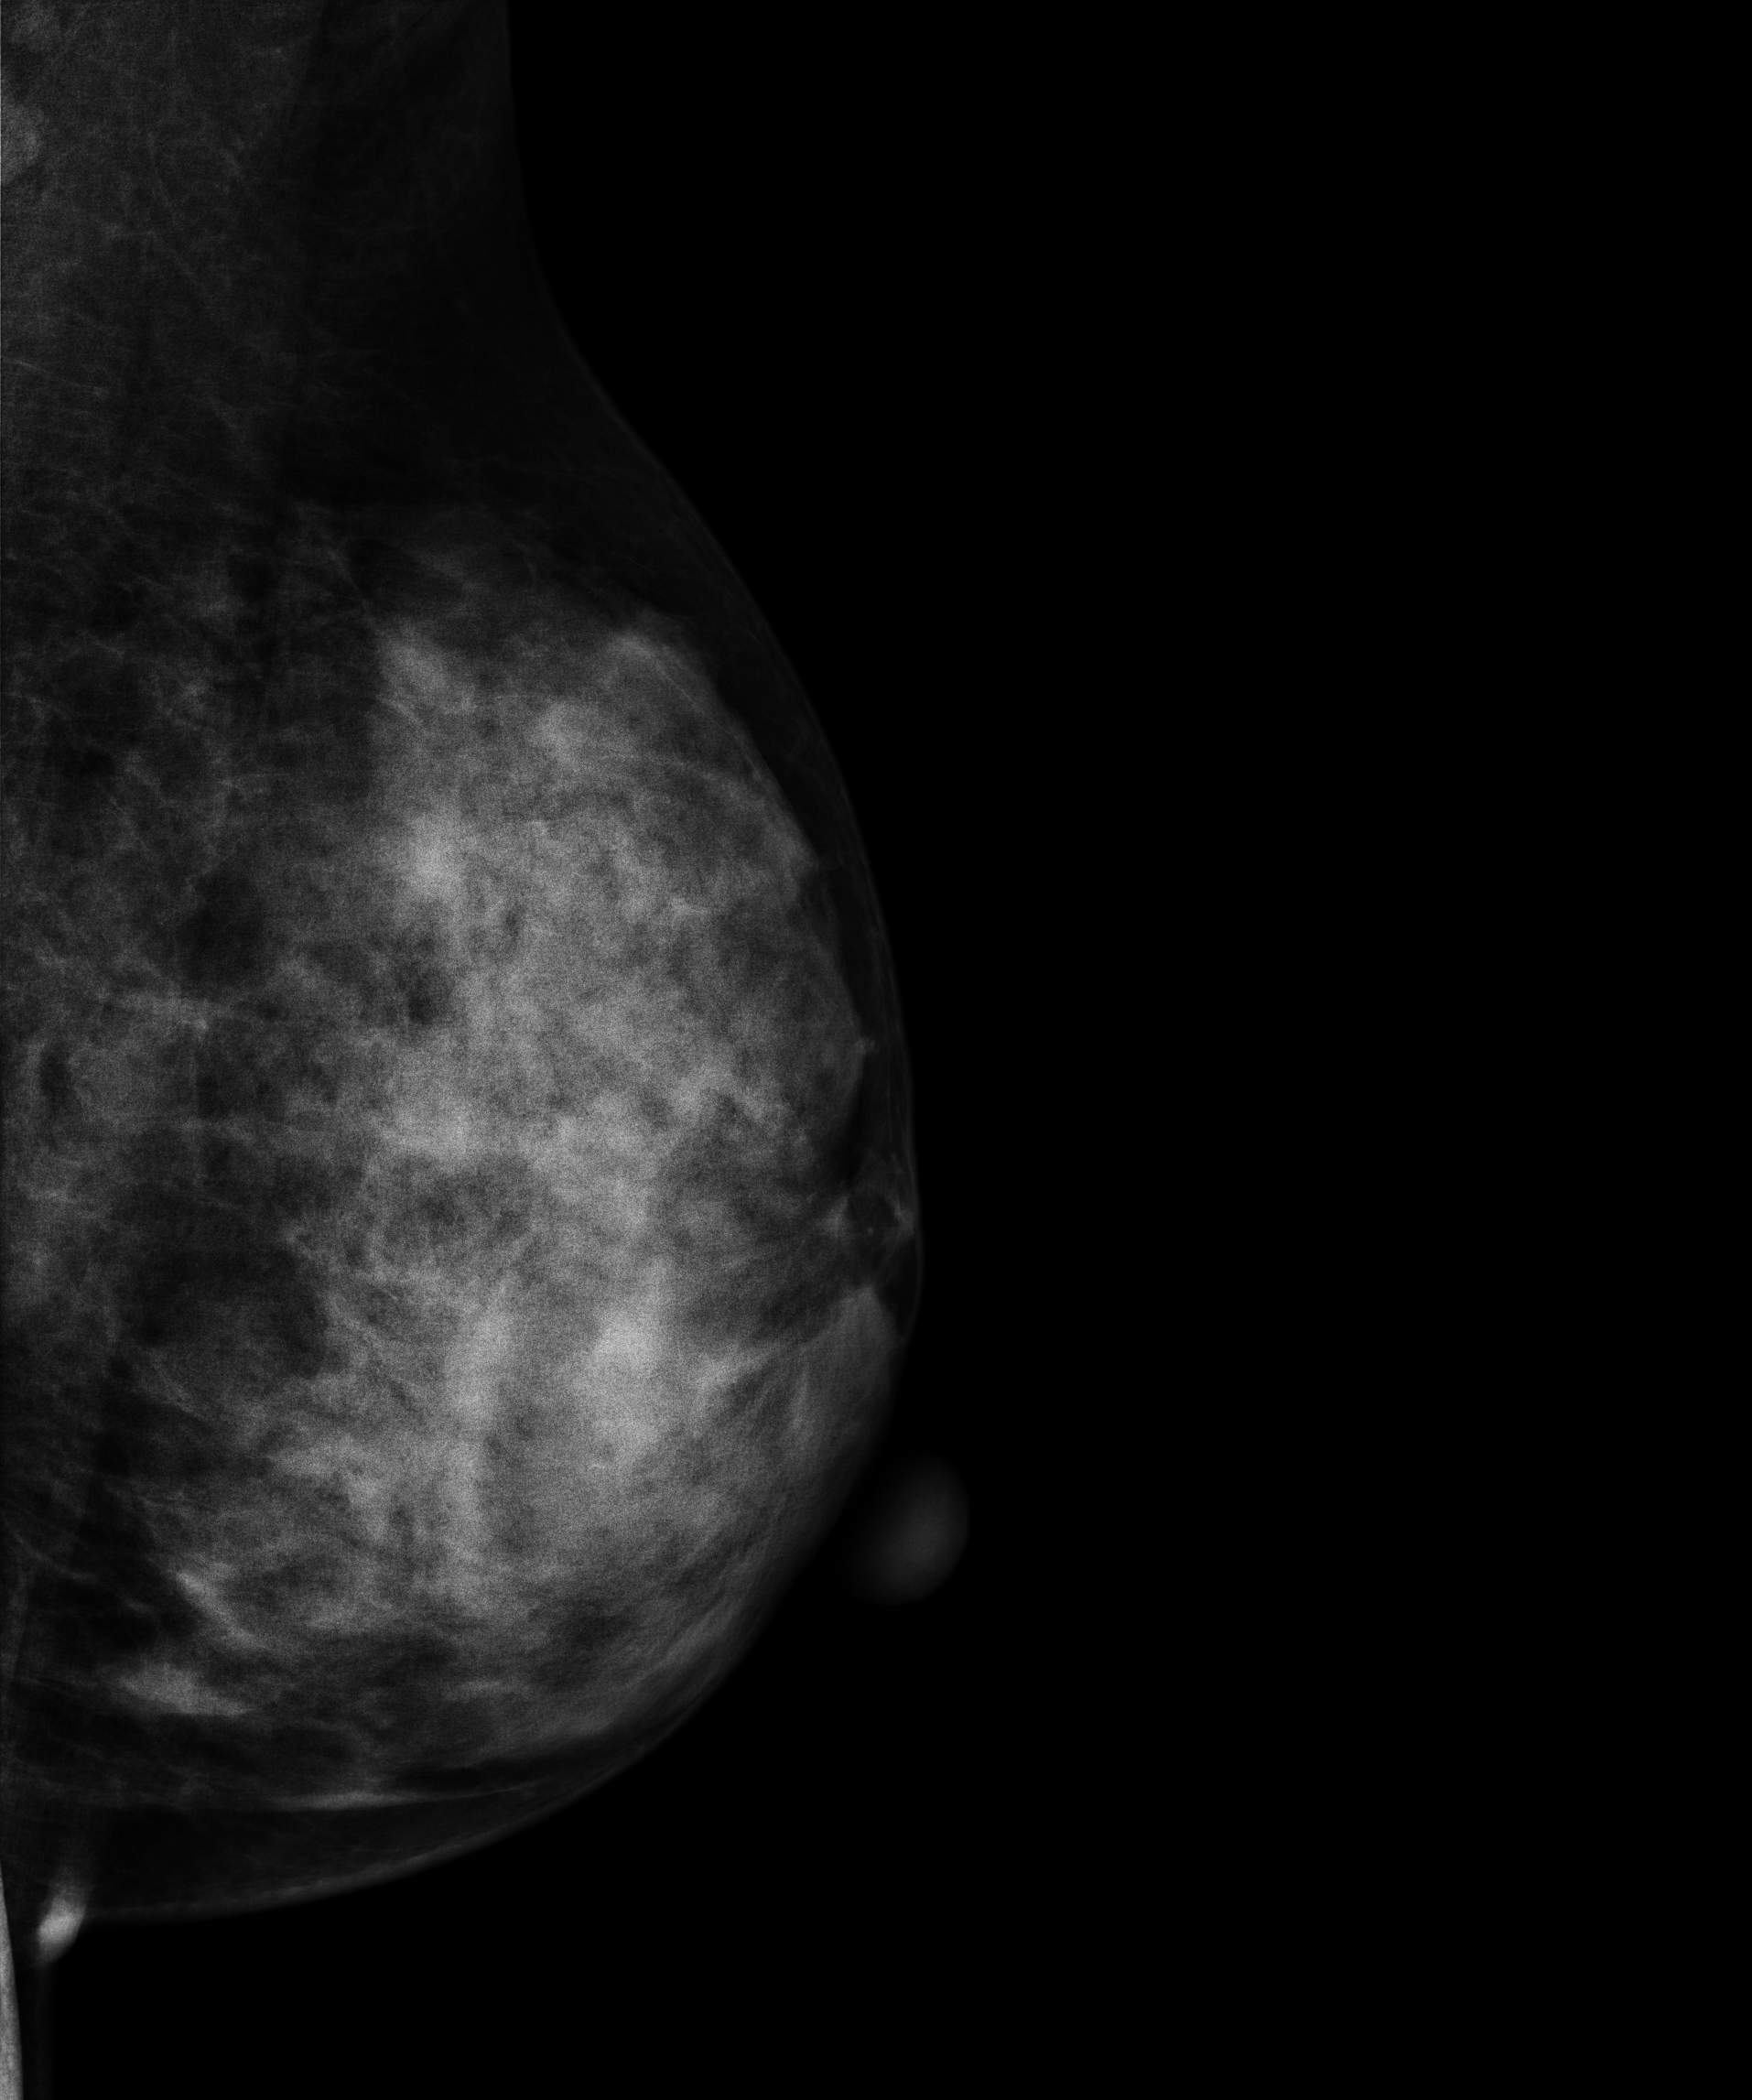
Medio-lateral oblique mammogram of the left breast. Patient age 41.
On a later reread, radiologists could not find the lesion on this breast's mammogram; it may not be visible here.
This breast has a mass, histologically confirmed benign.